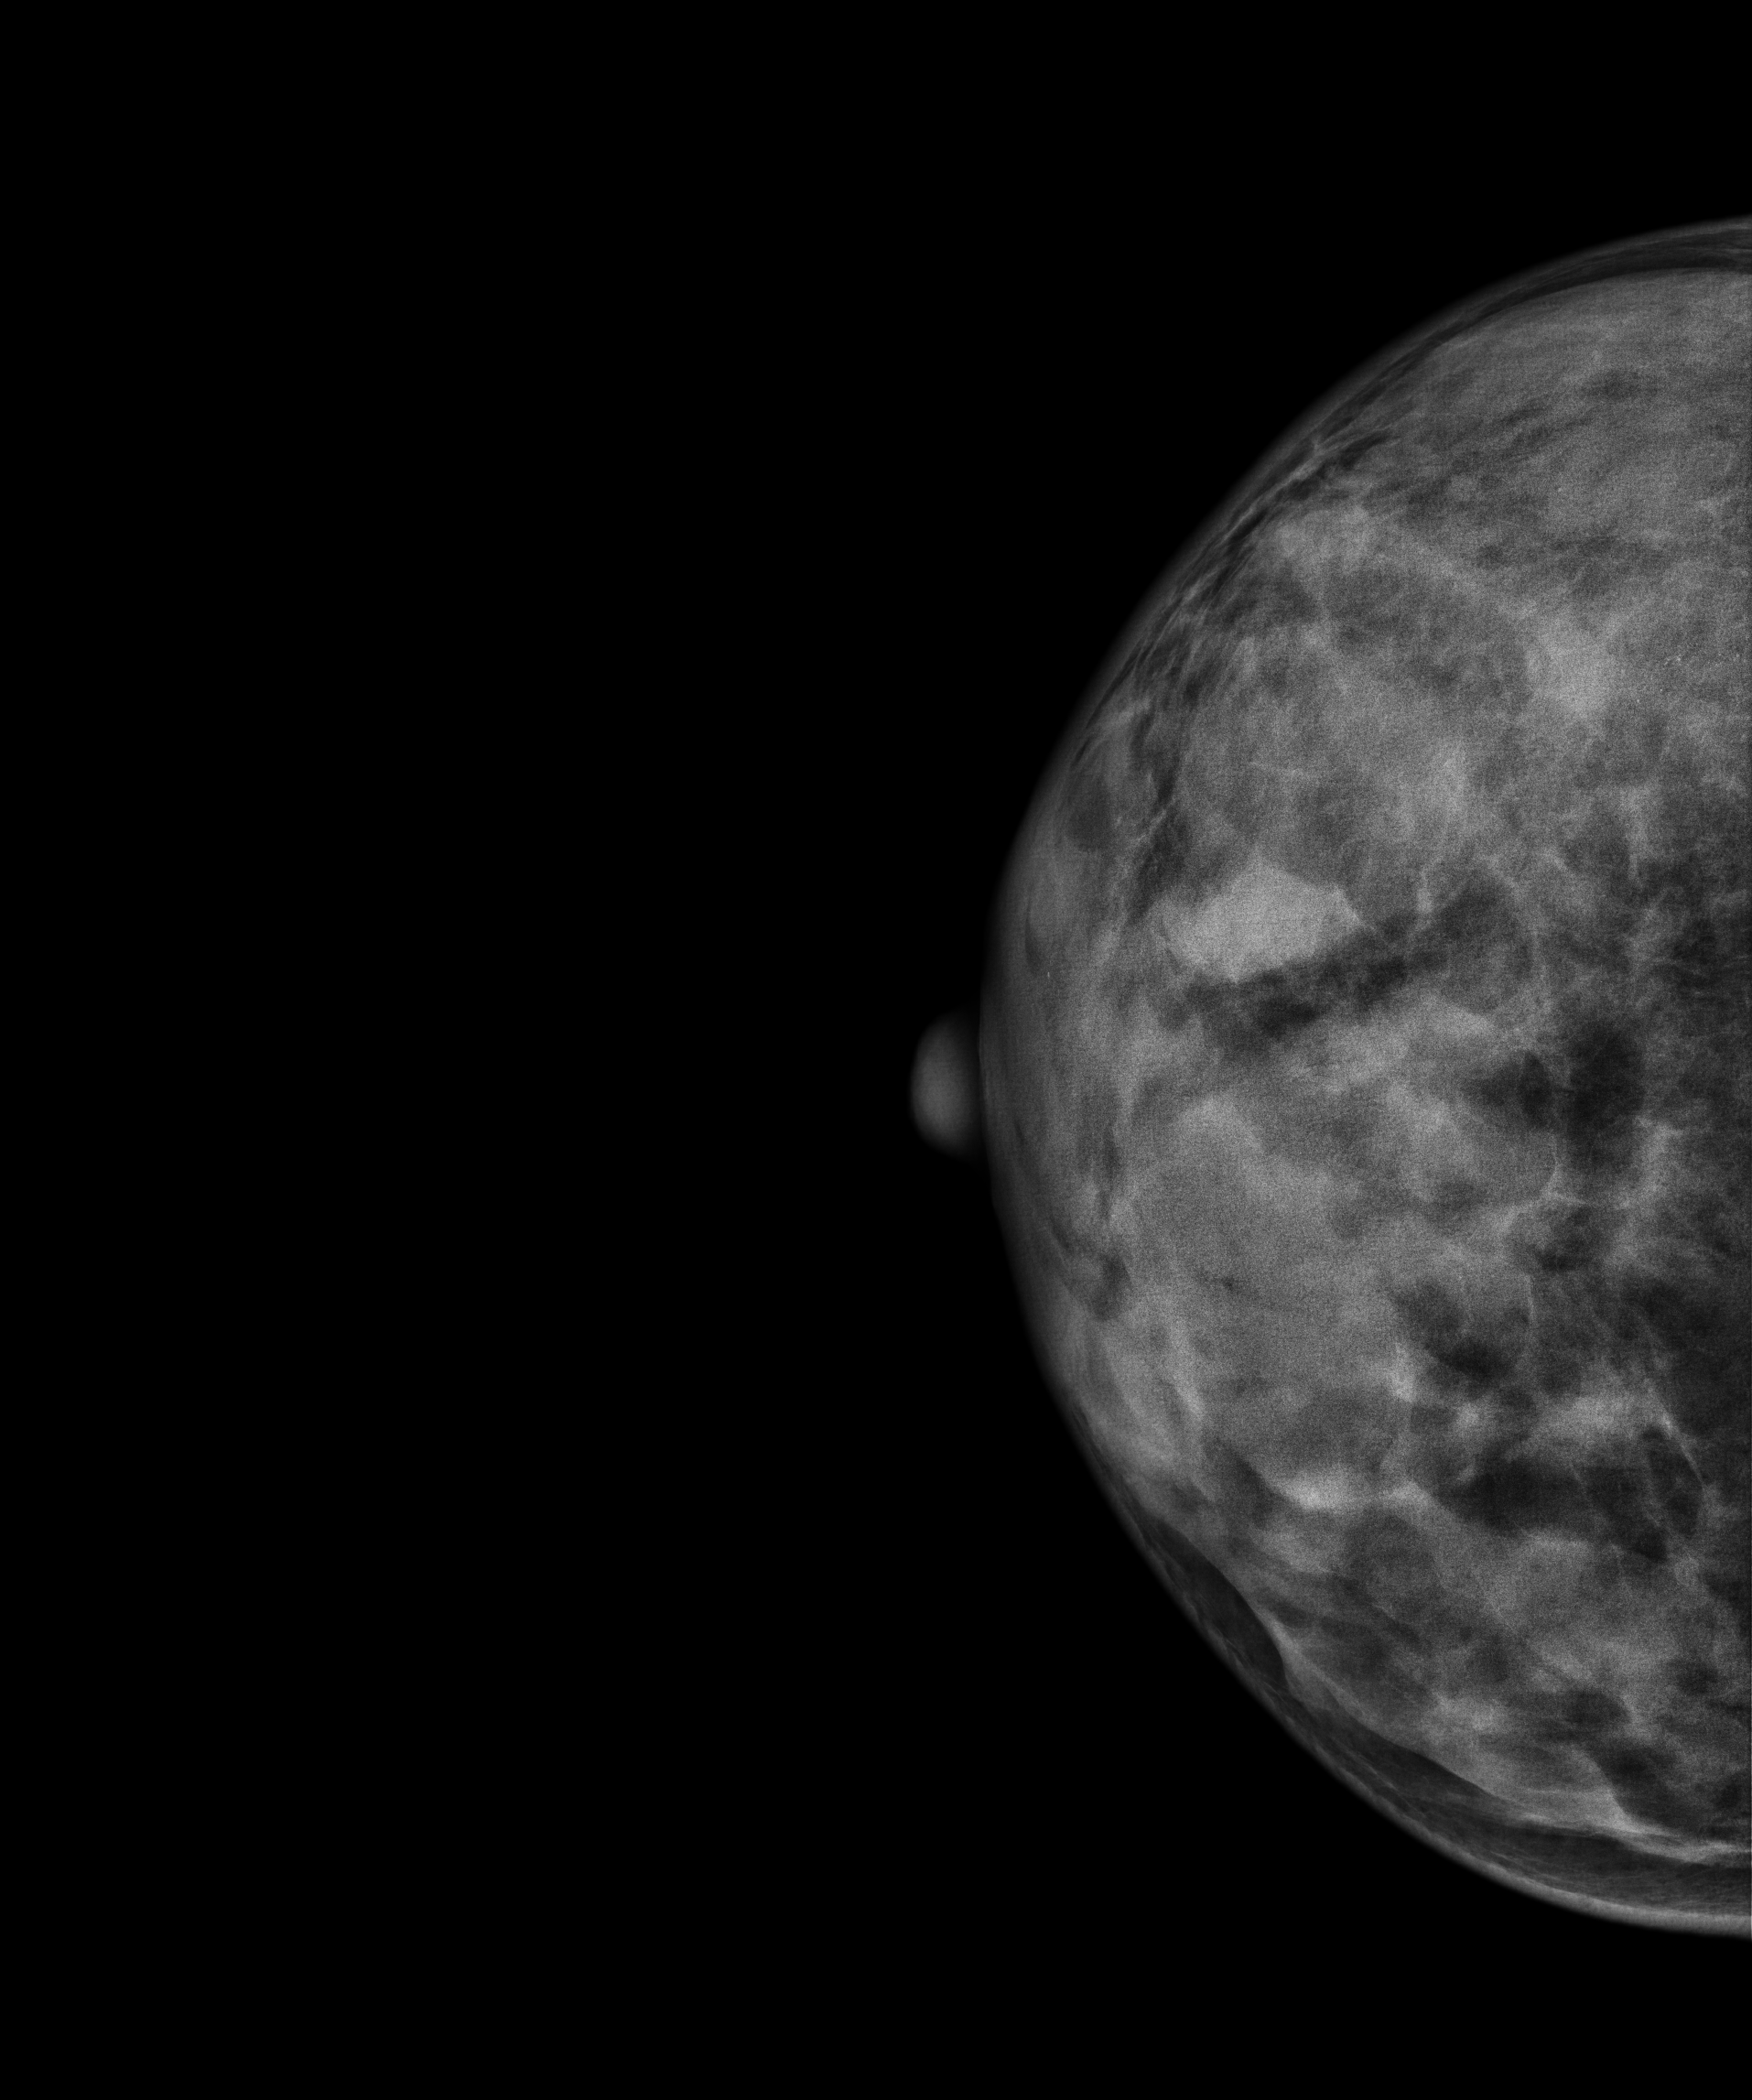
Mammogram, right breast, CC view. 46-year-old patient.
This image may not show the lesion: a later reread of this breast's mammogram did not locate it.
This breast has a mass, biopsy-confirmed benign.